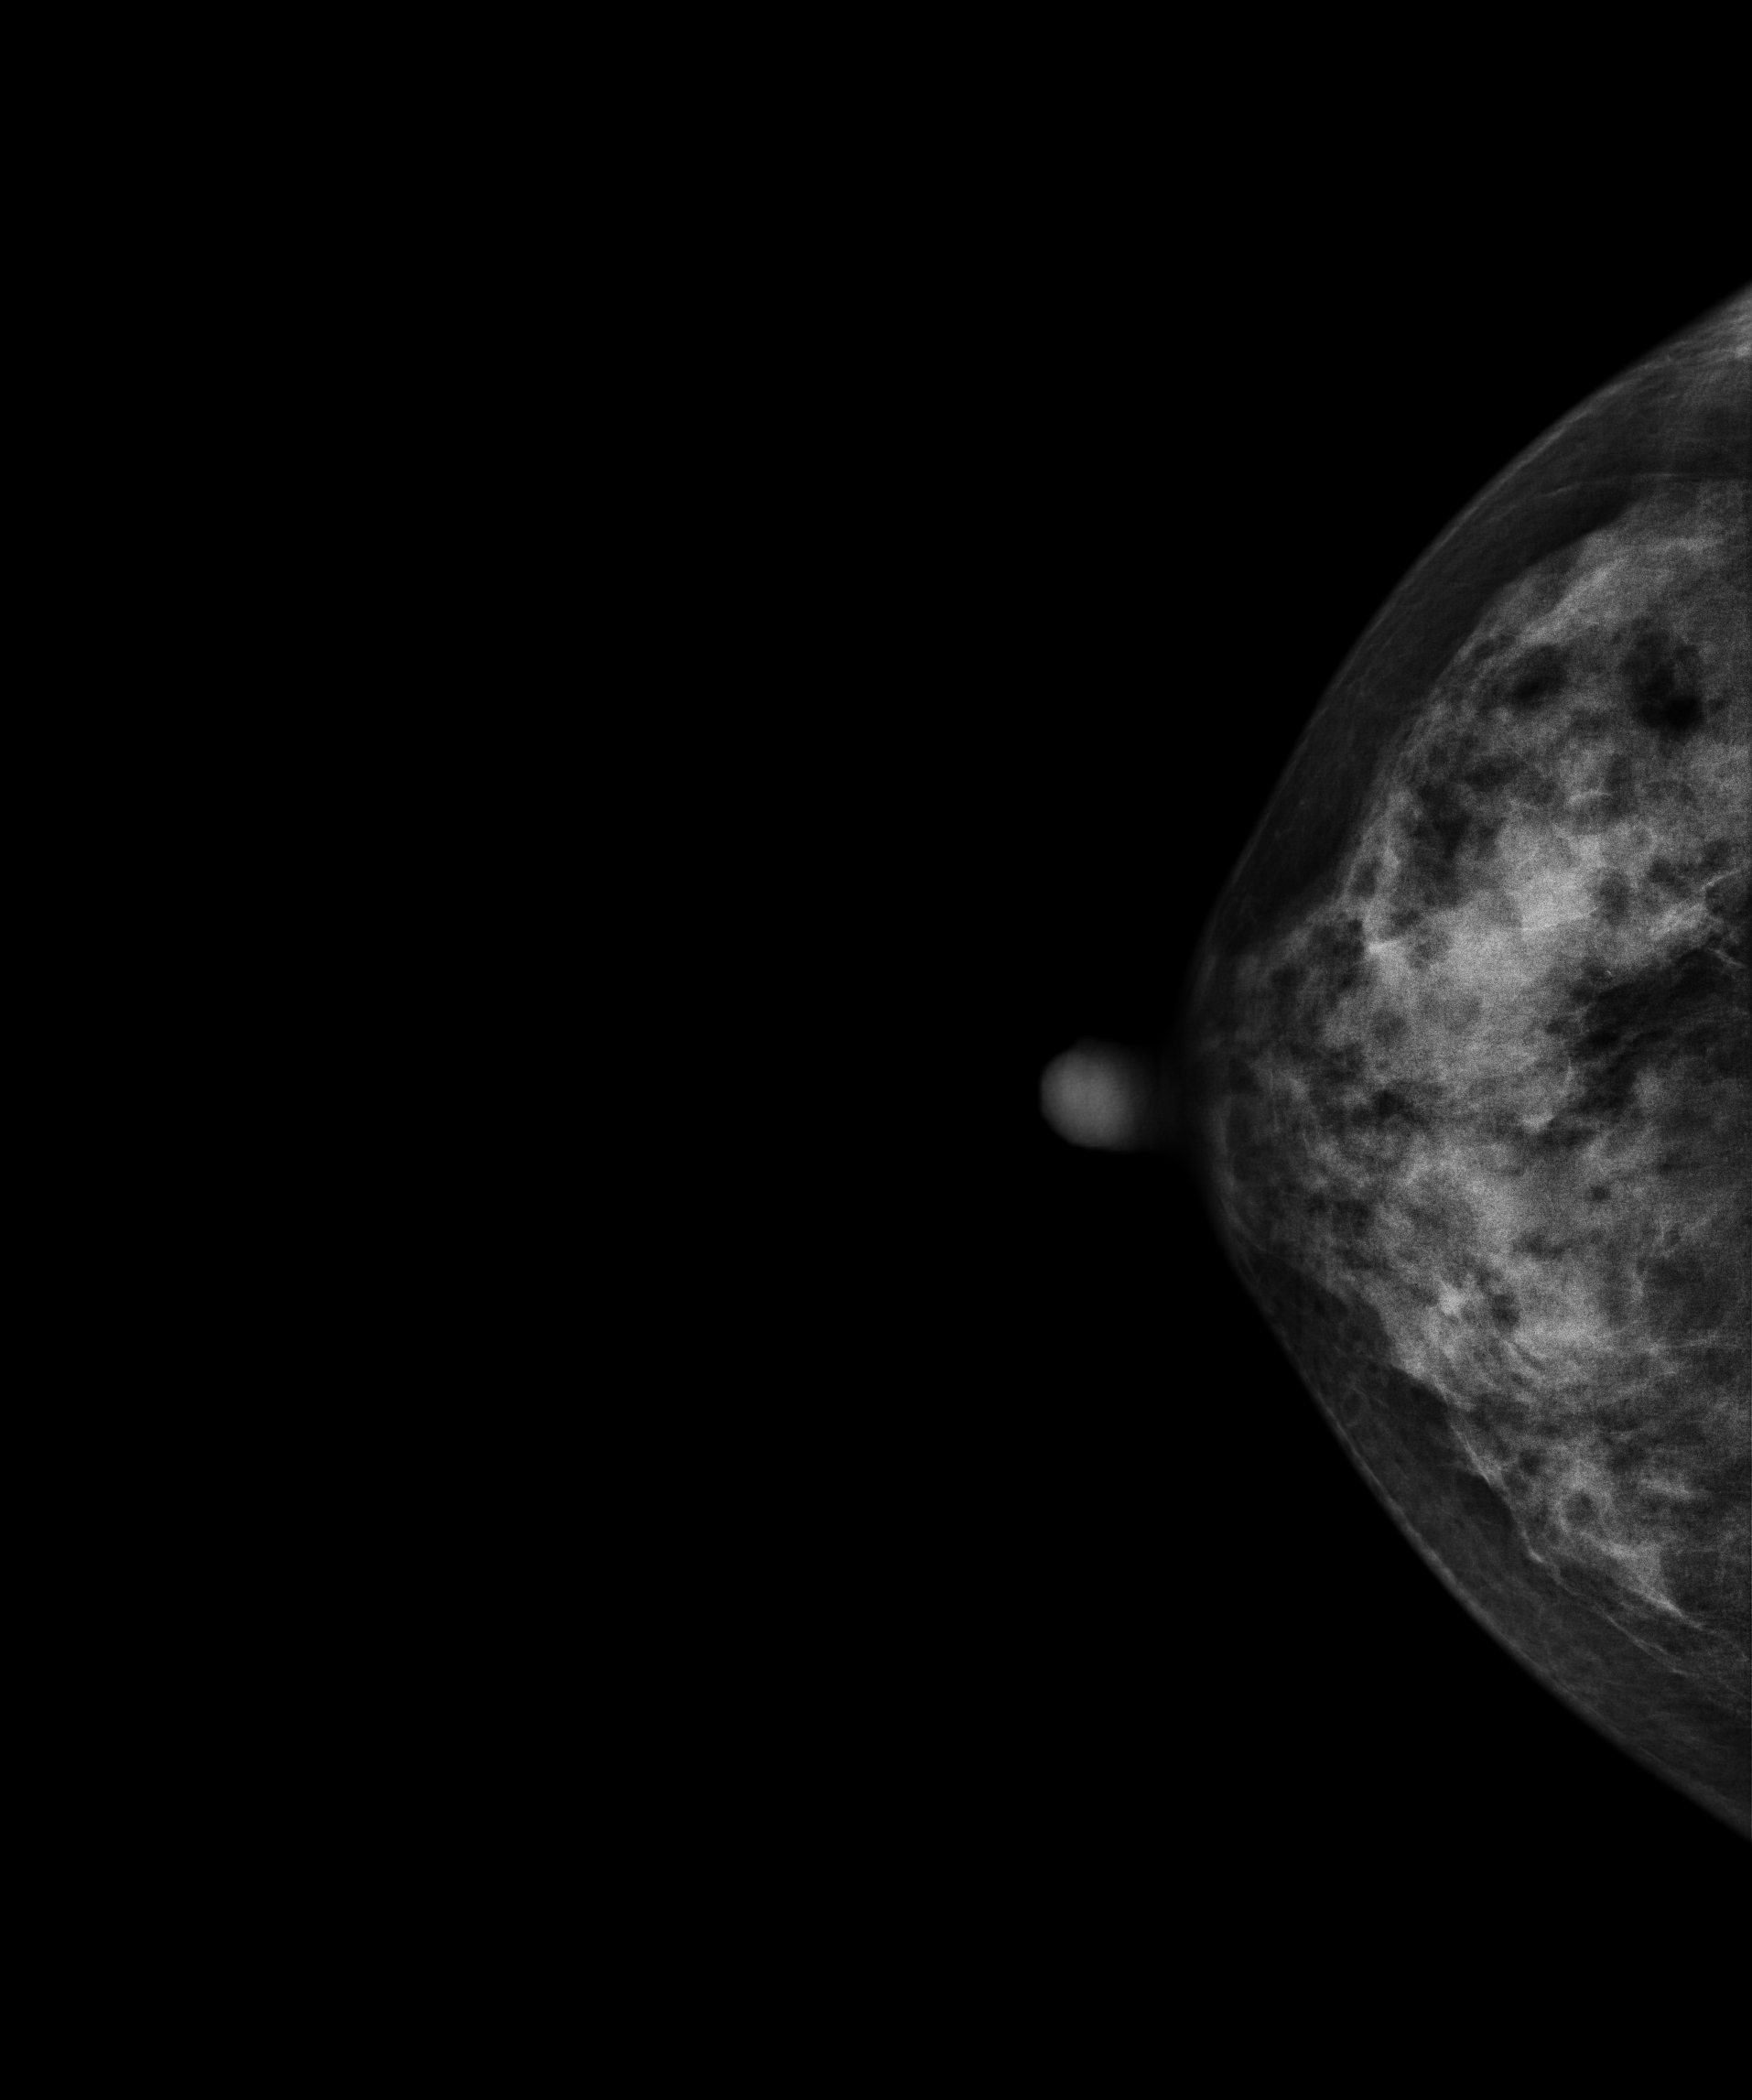
Mammogram, right breast, cranio-caudal view. 53 y/o patient.
This breast has a mass, biopsy-proven malignant.